Left-breast mammogram, cranio-caudal. 50-year-old patient.
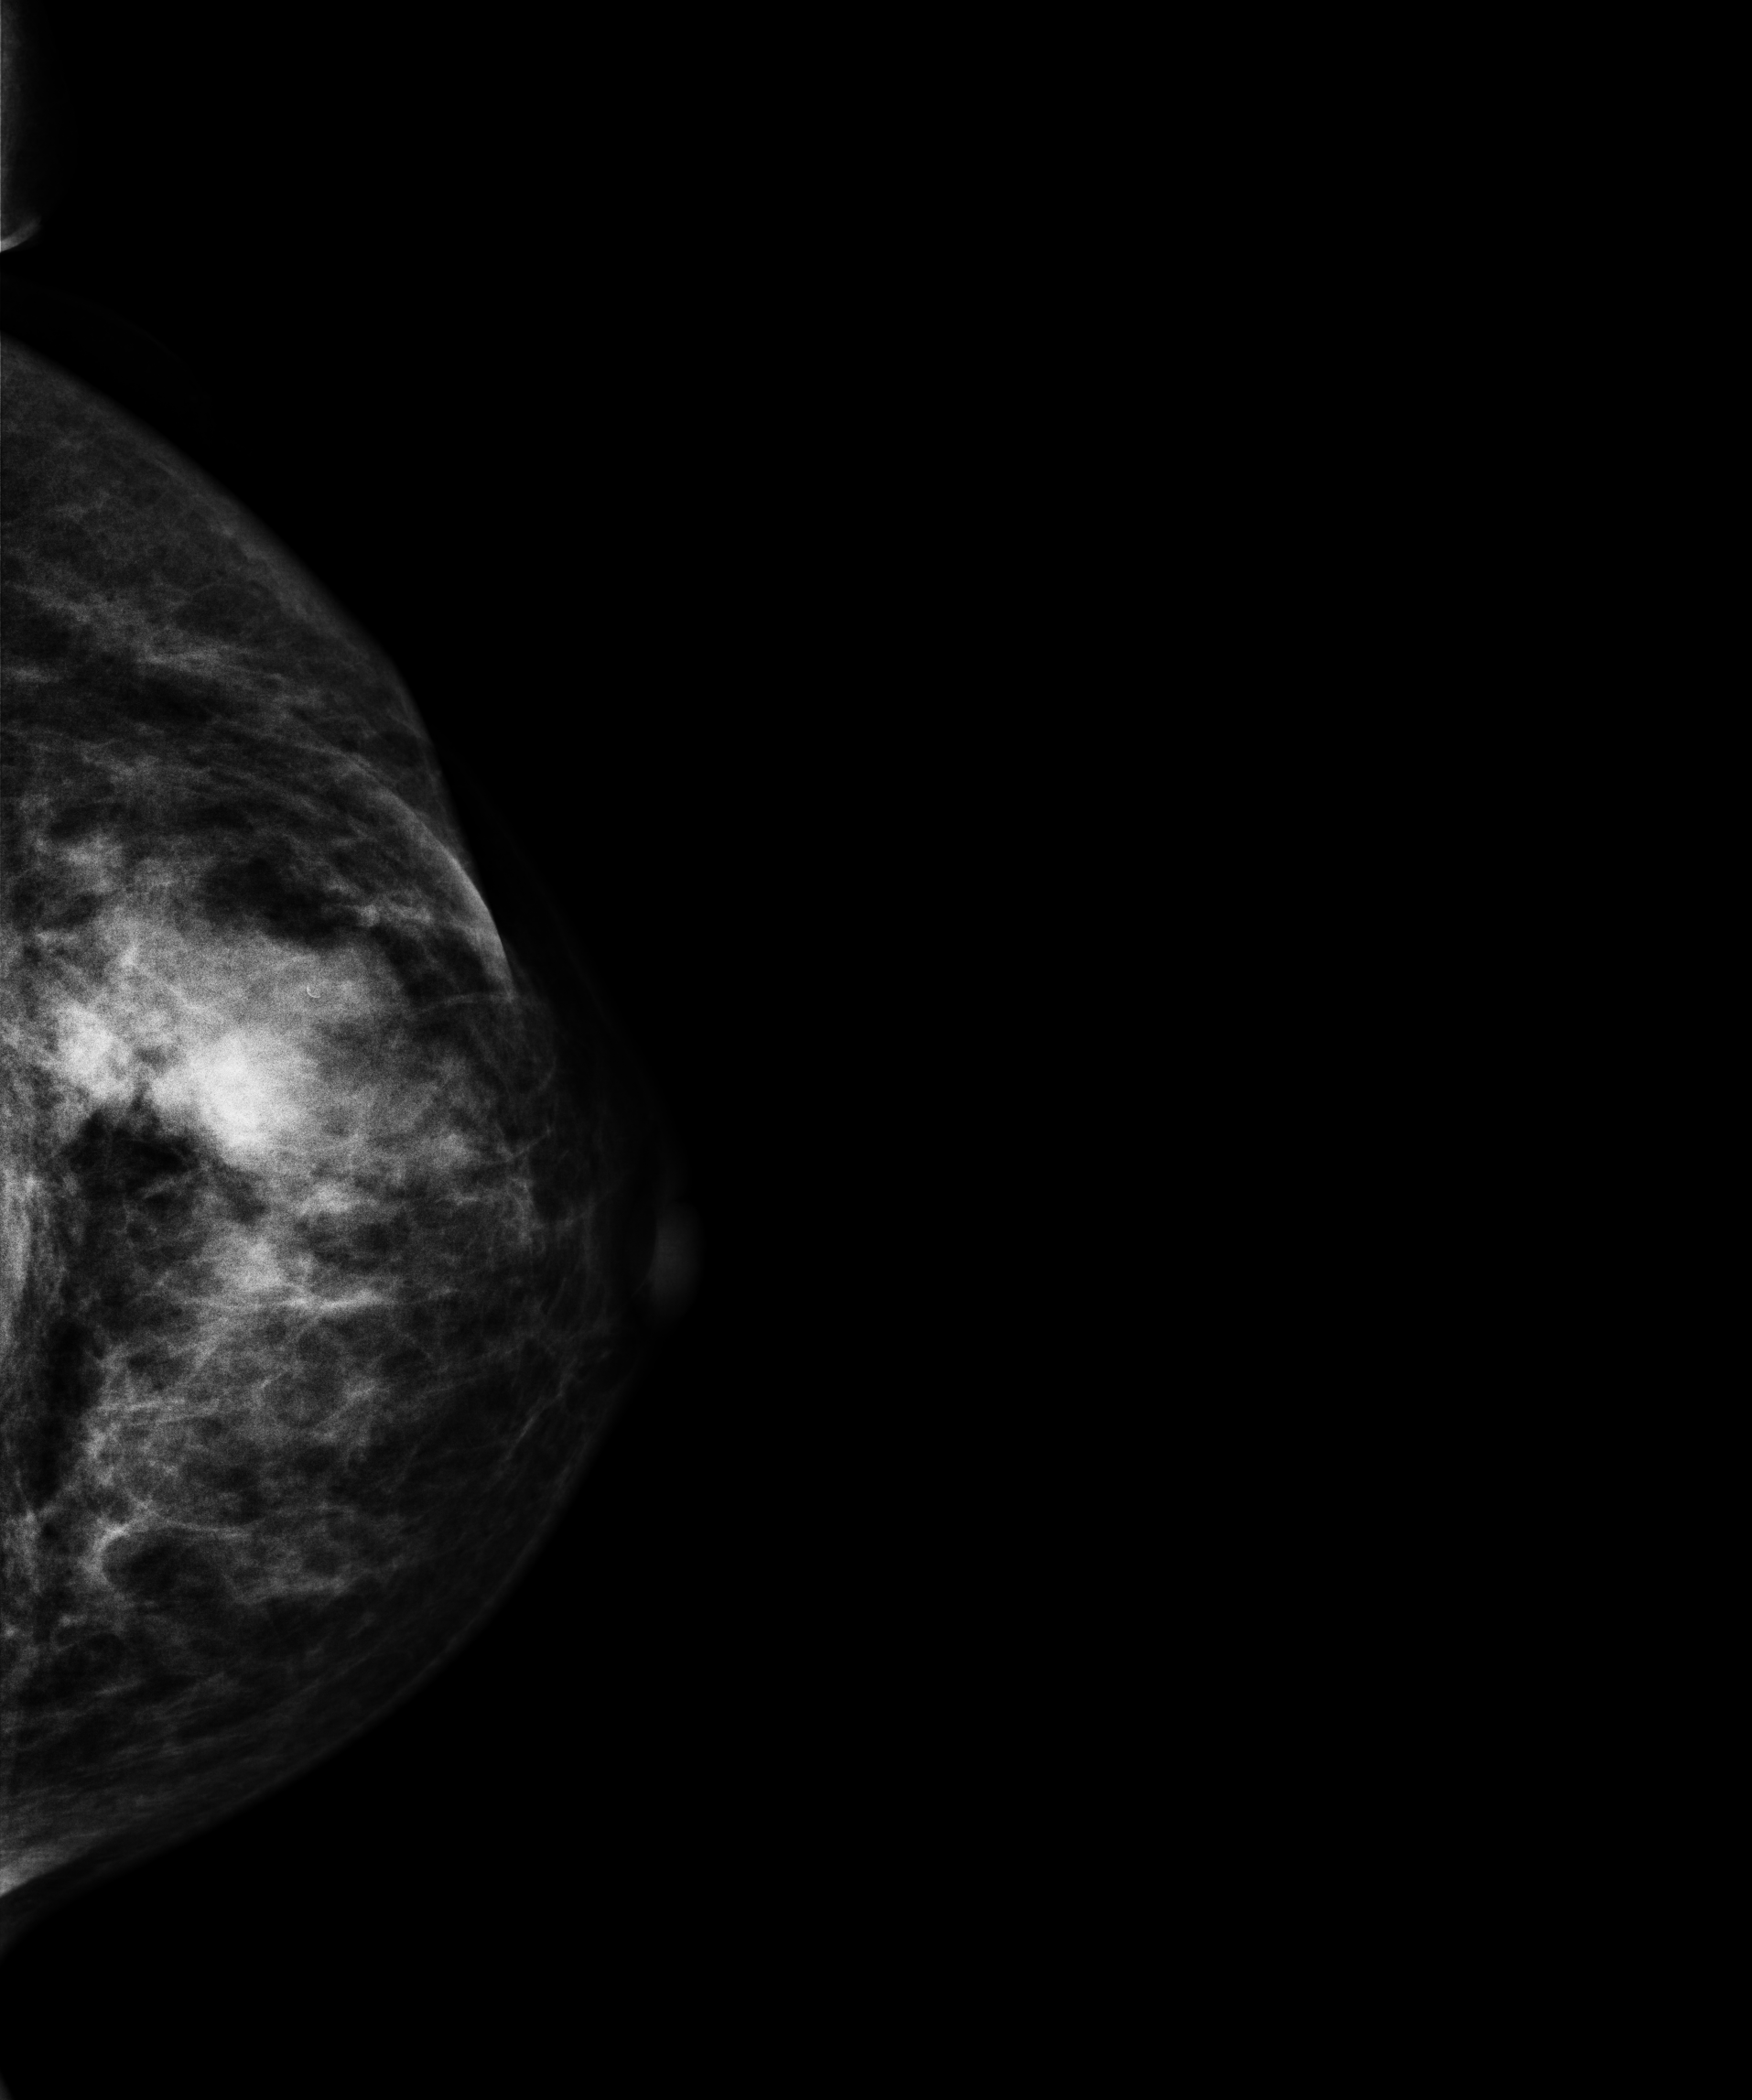
Contralateral breast — no documented abnormality on this side.